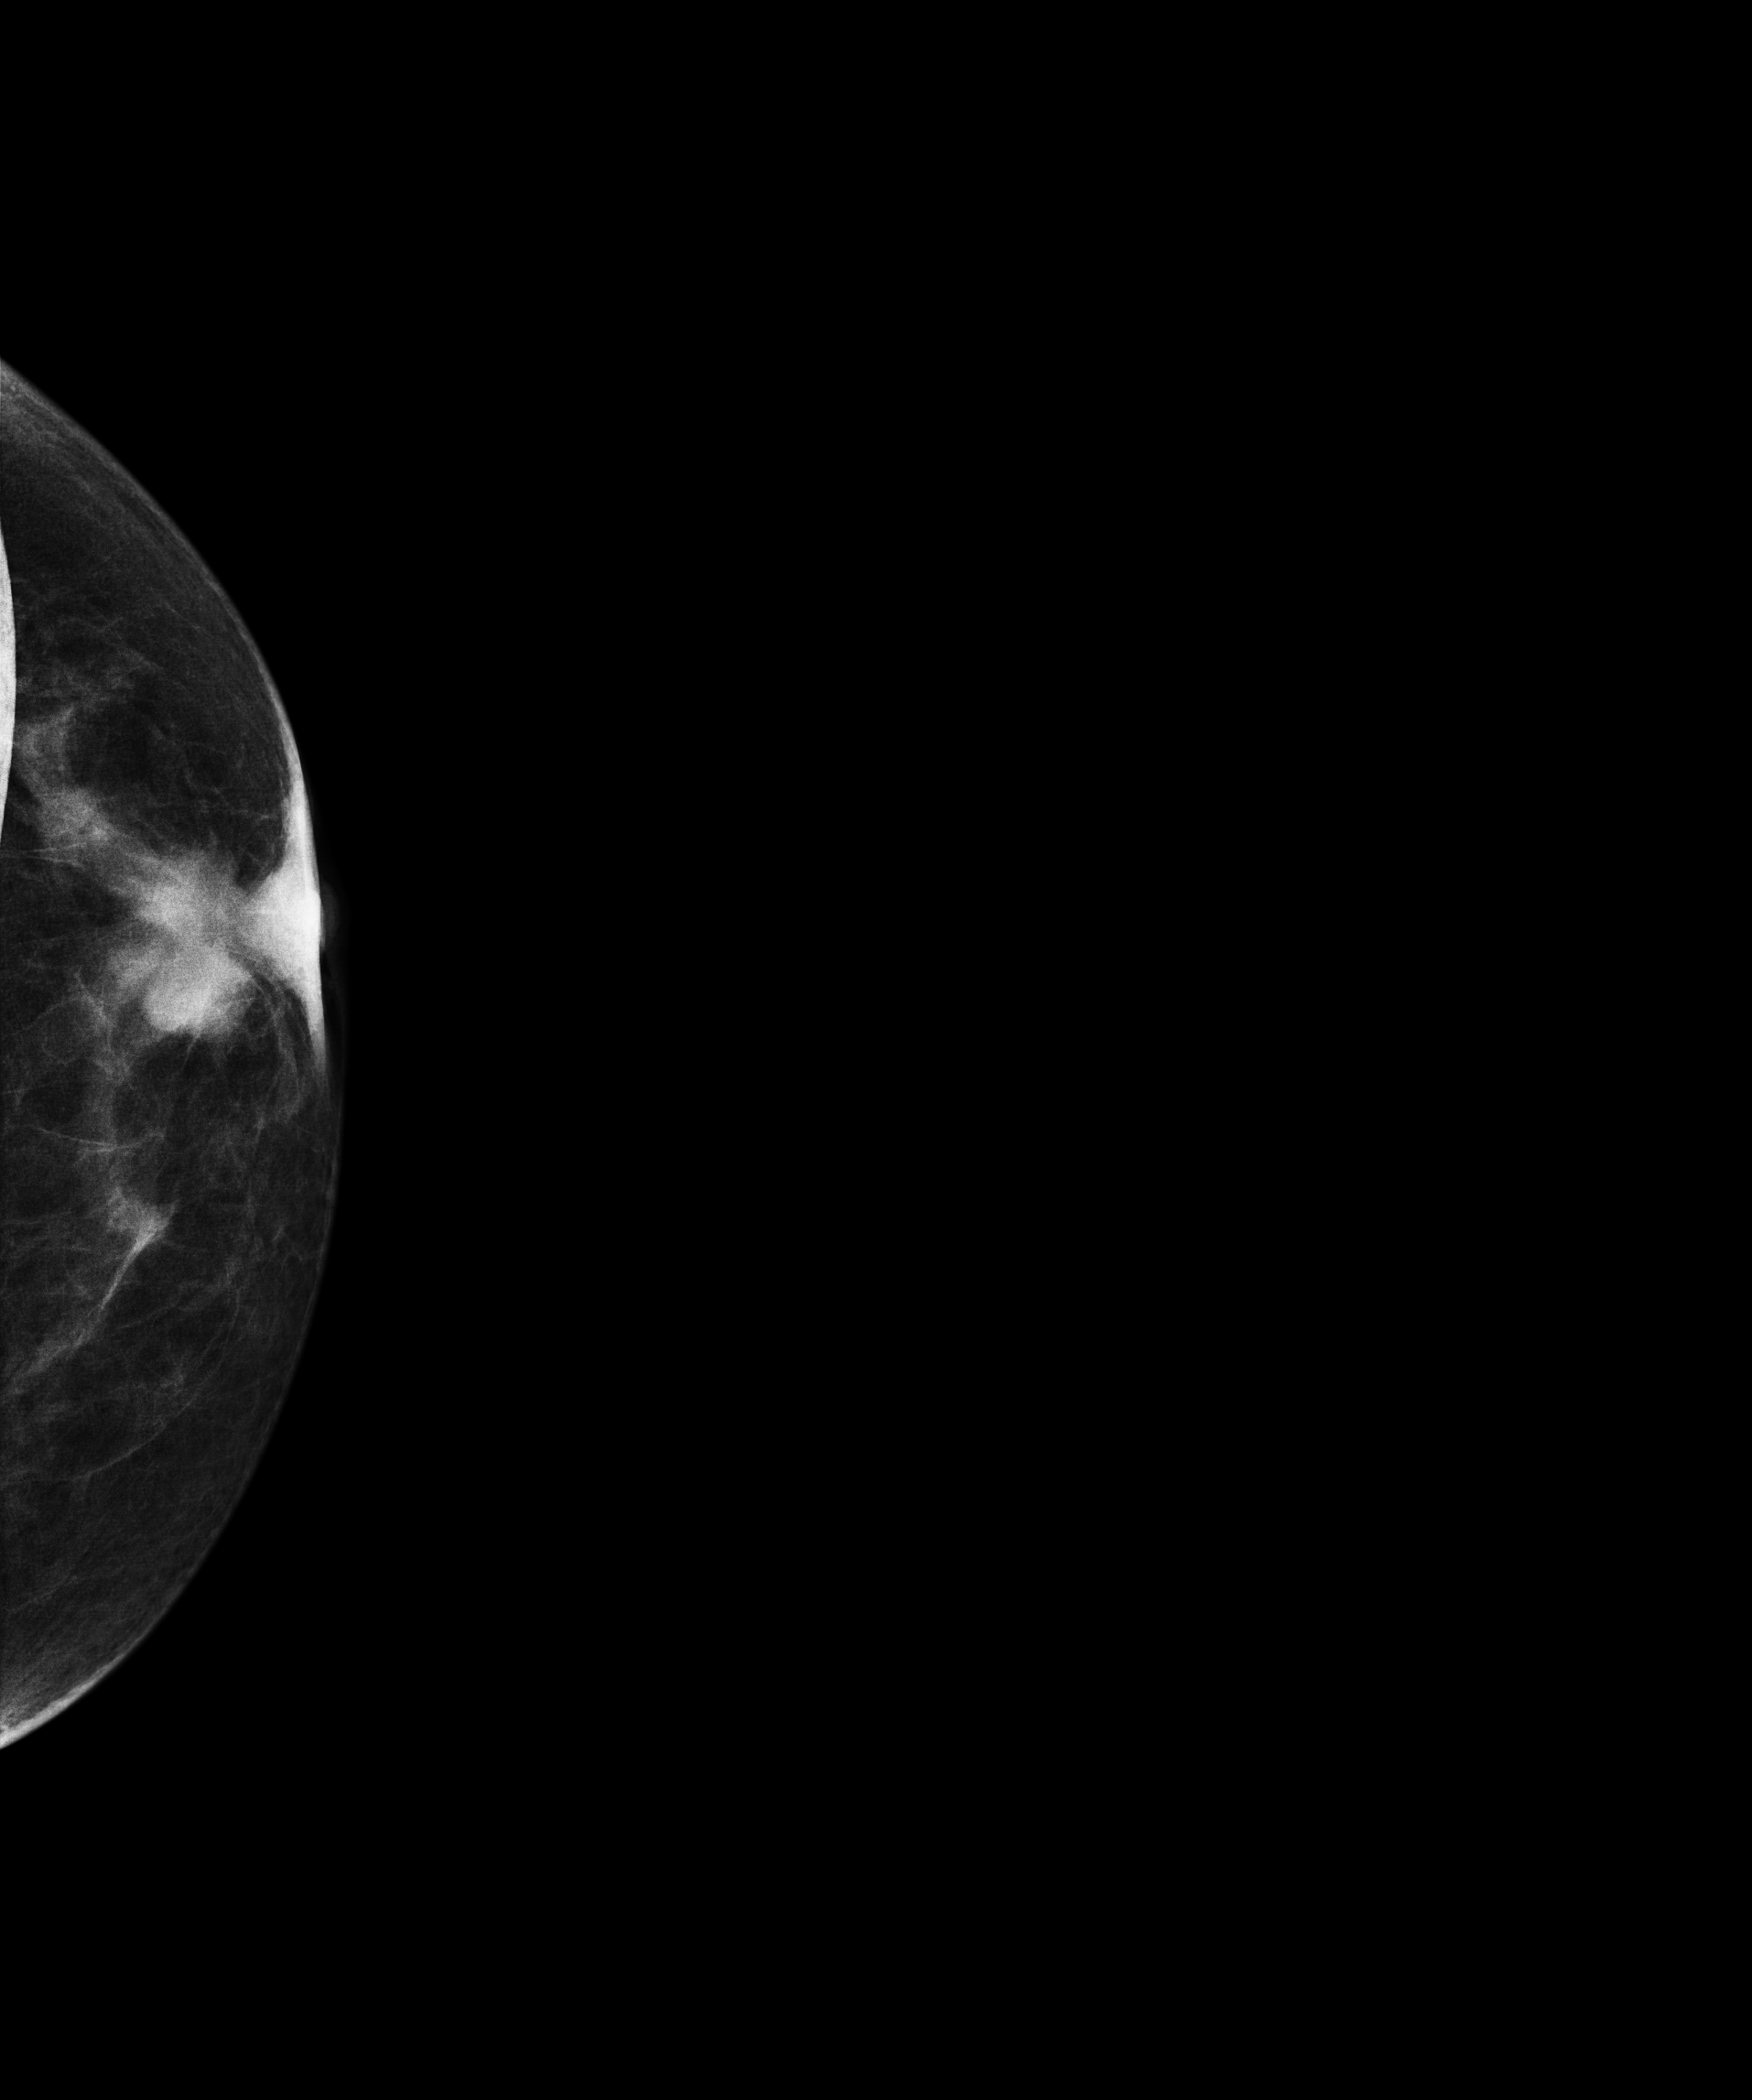
Digital mammography. Left breast, cranio-caudal projection. 62 y/o patient.
This breast has a mass, biopsy-proven malignant.